Left-breast mammogram, MLO. 49-year-old patient.
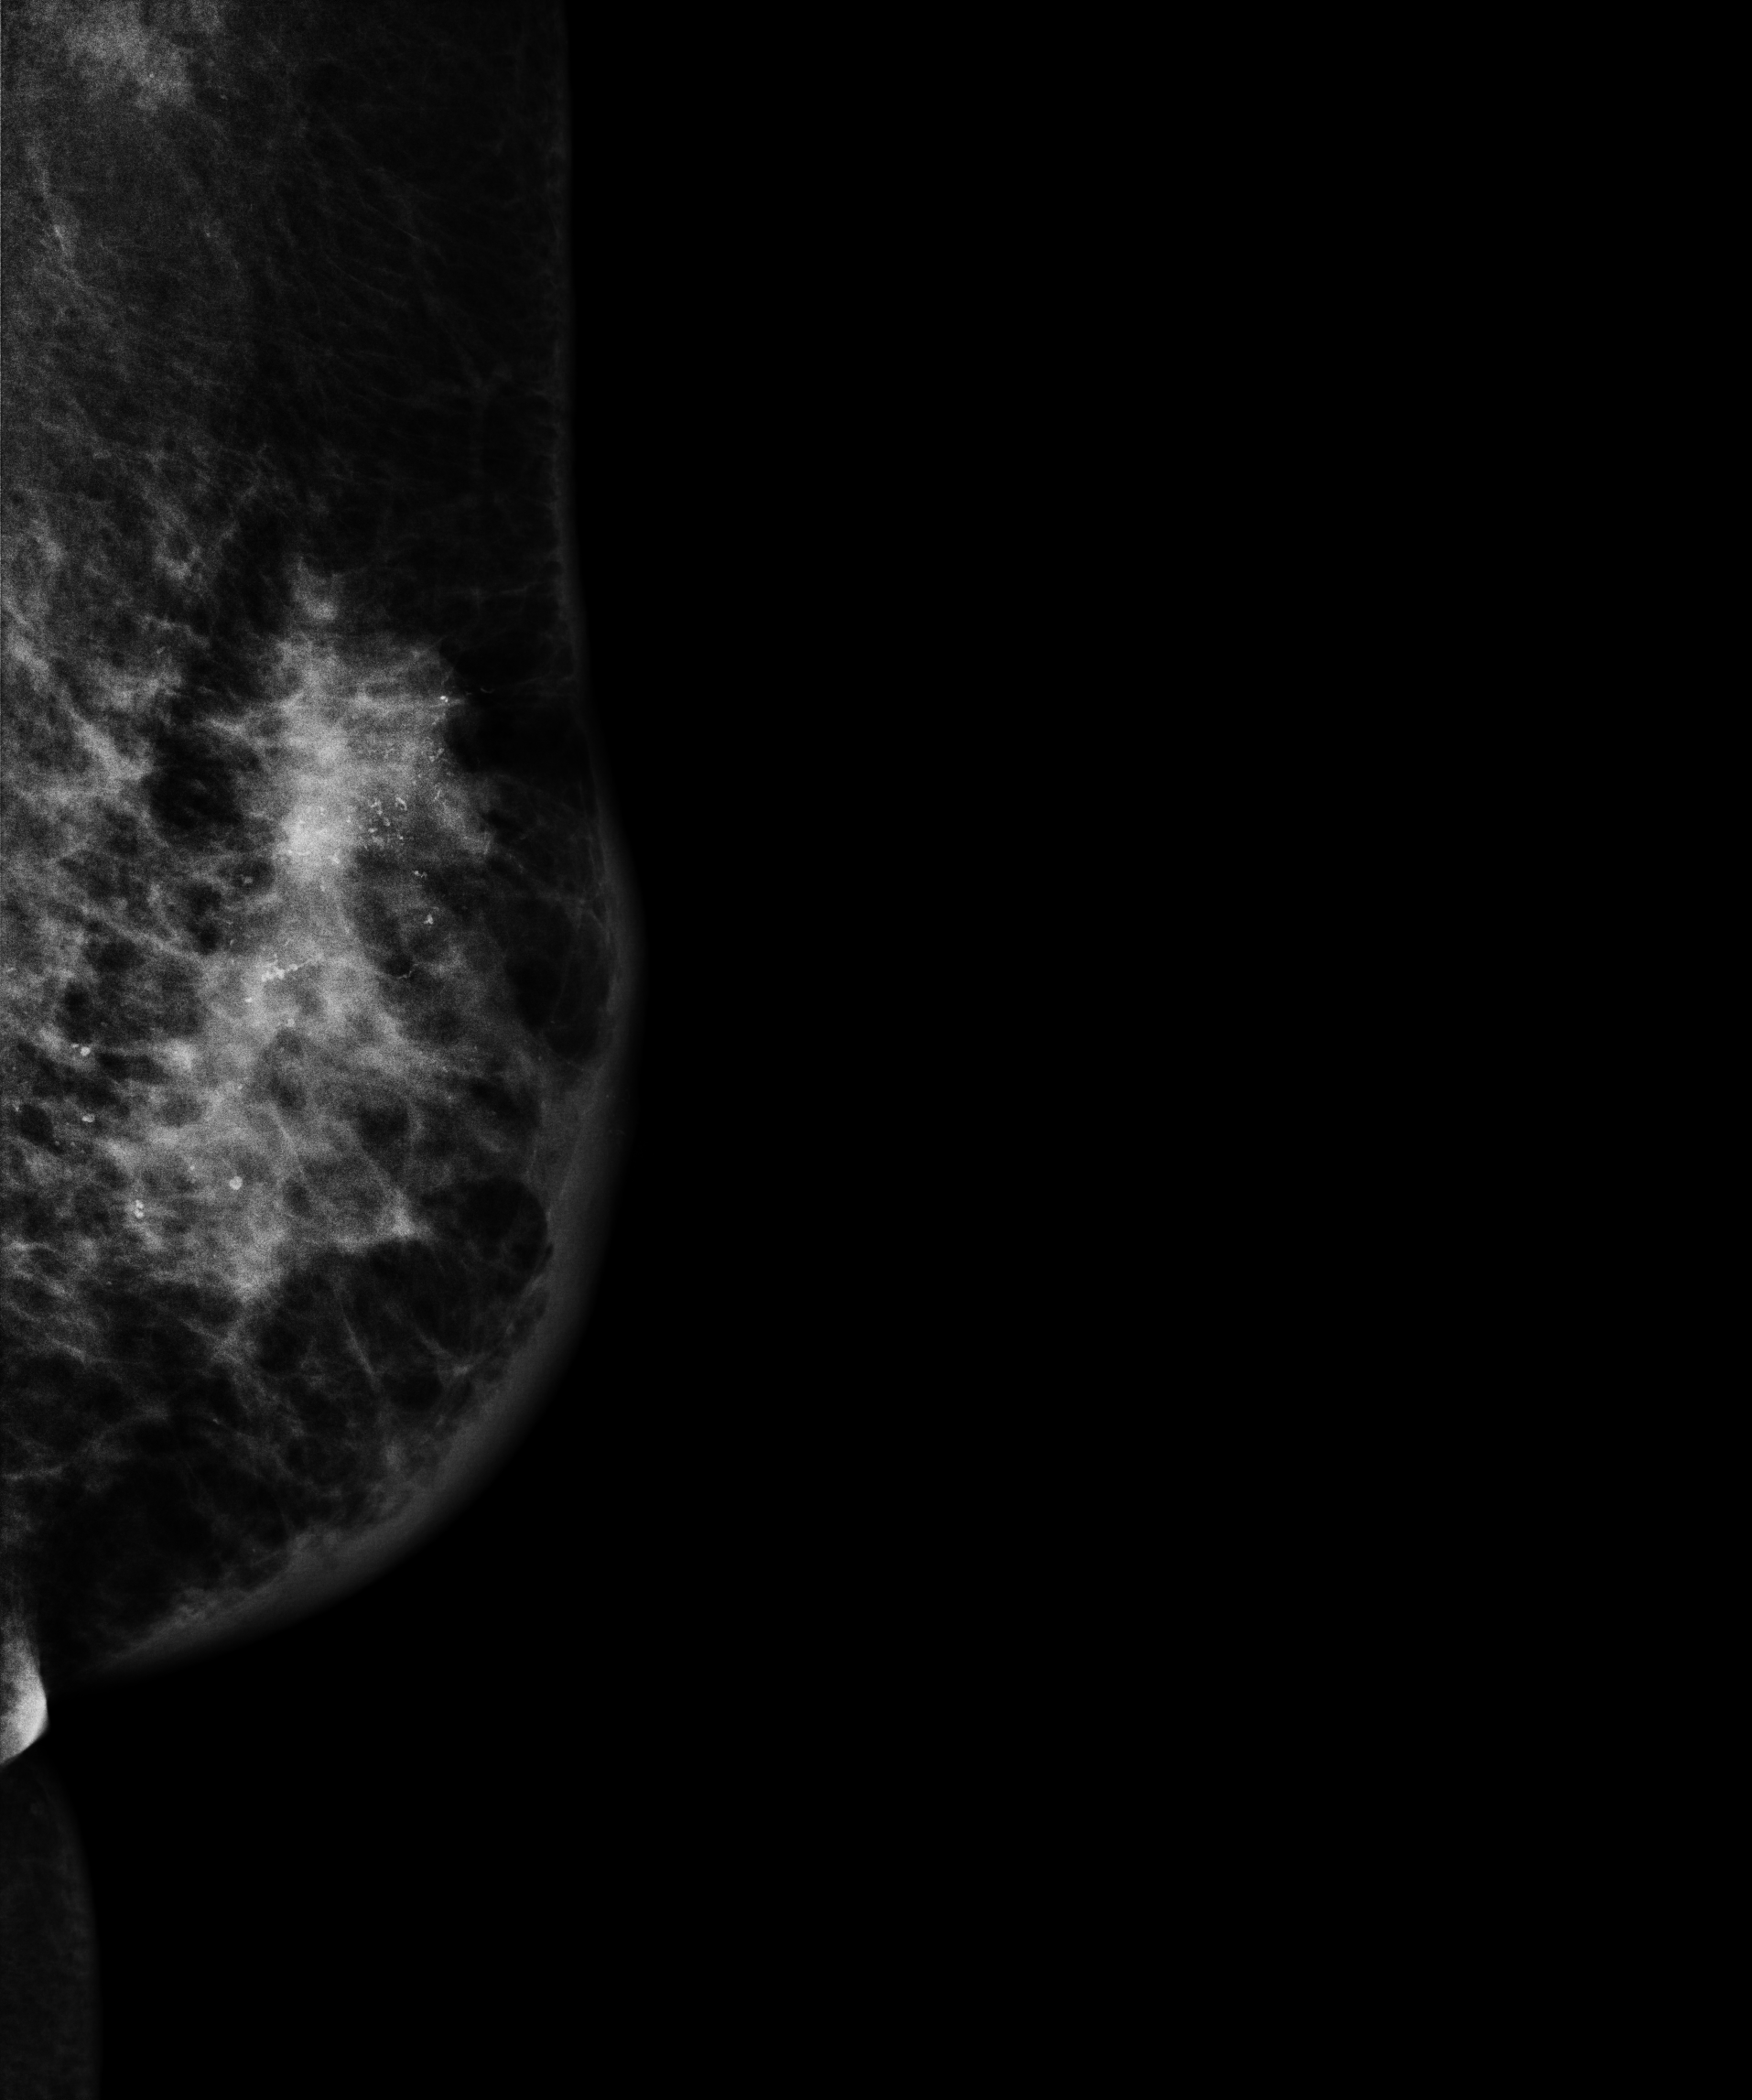
This breast has a mass and calcifications, pathology-confirmed malignant.